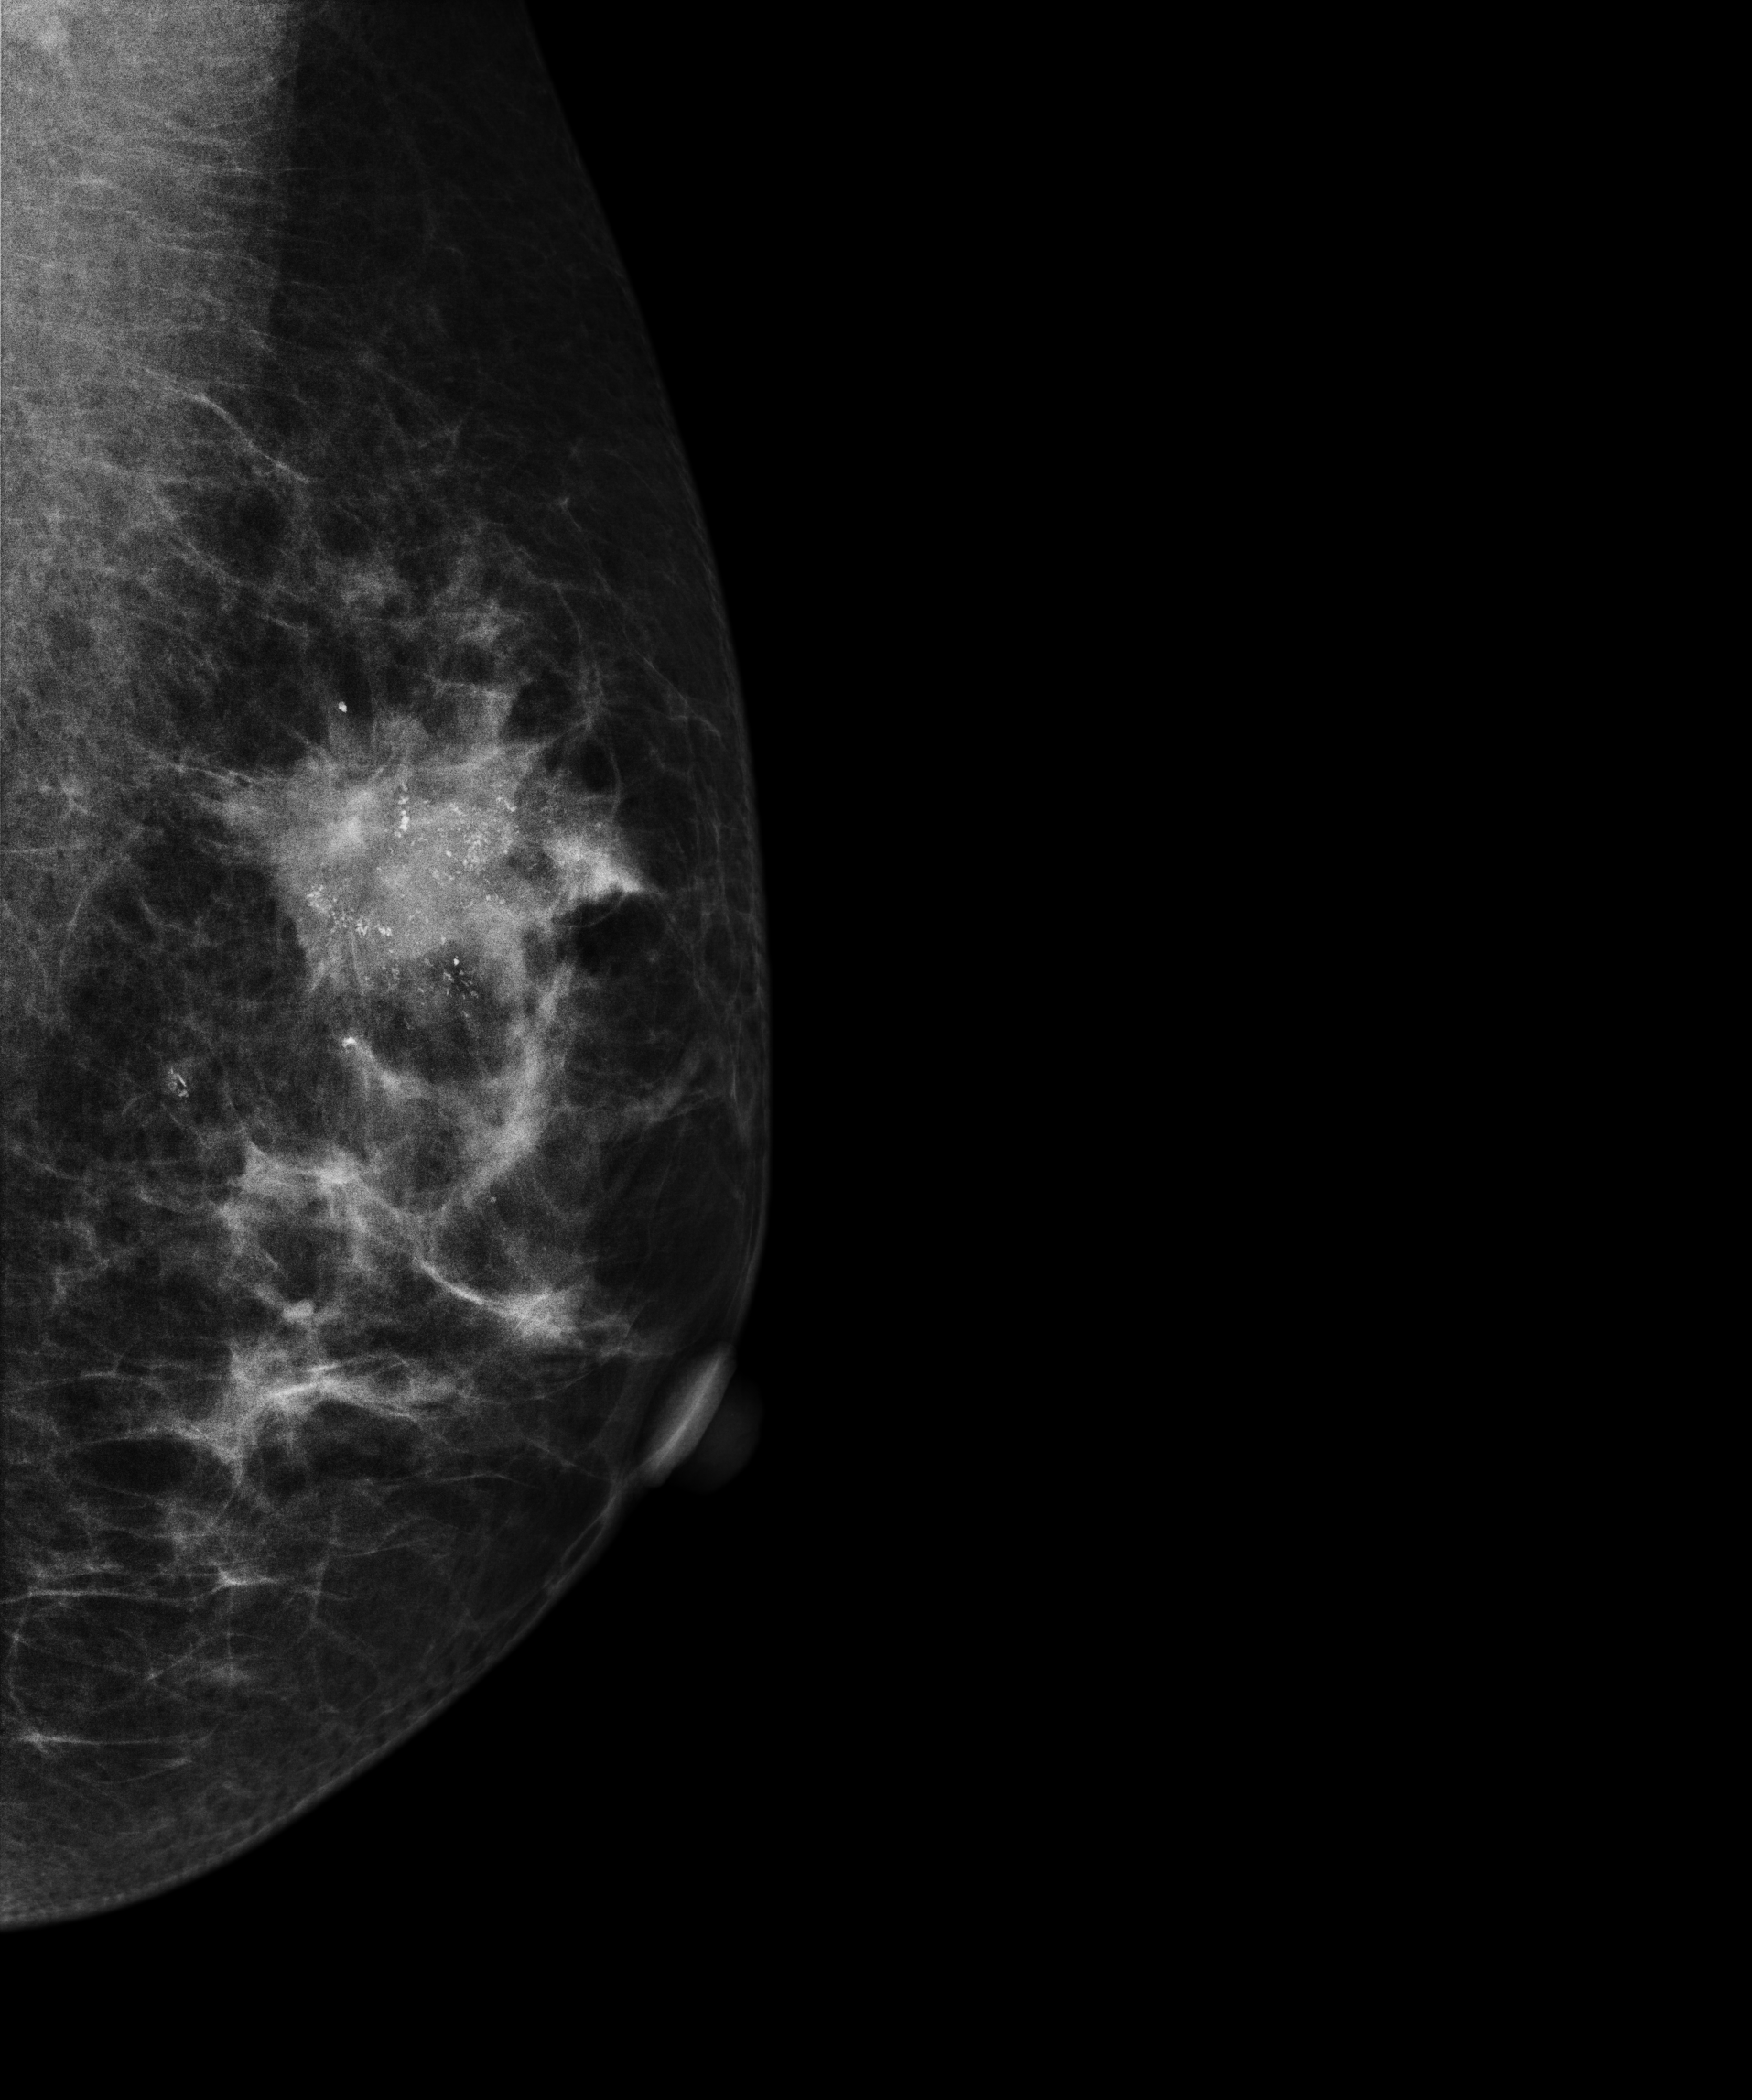
Digital mammography. Left breast, MLO projection. 50 y/o patient.
This breast has a mass and calcifications, biopsy-confirmed malignant. Molecular subtype: HER2-enriched.